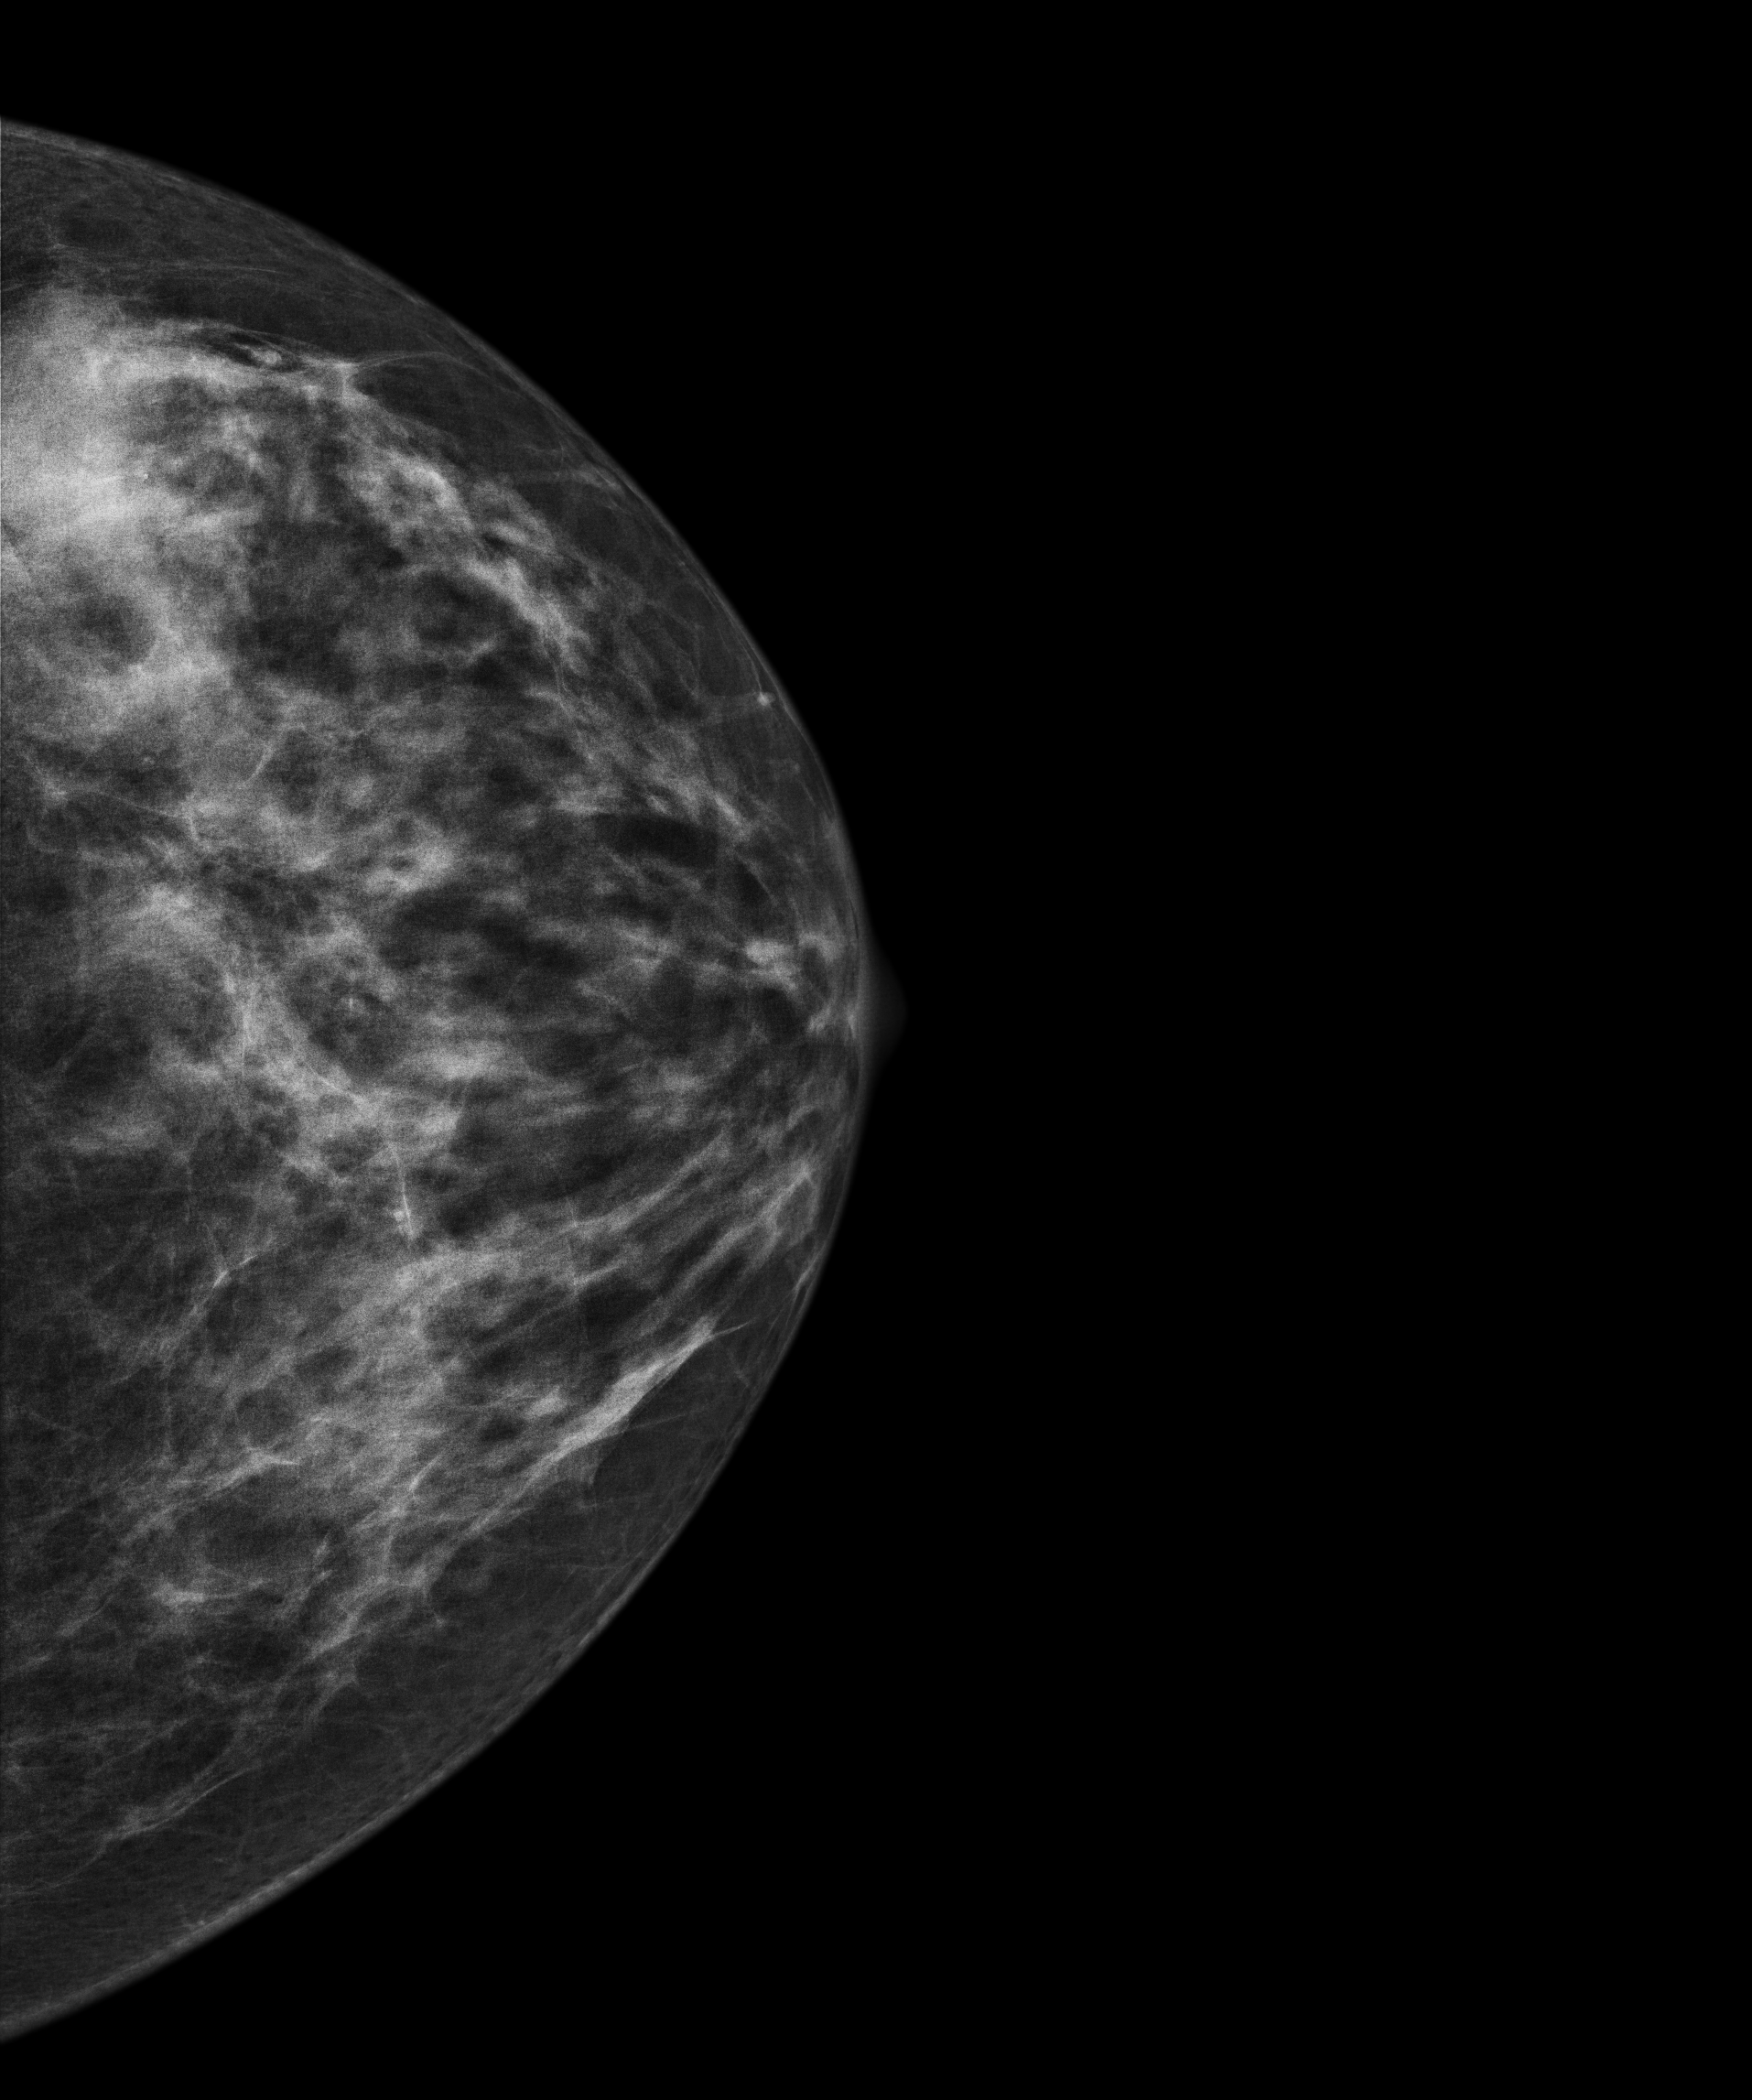
Left-breast mammogram, CC. 53-year-old patient.
This breast has a mass, pathology-confirmed malignant. Molecular subtype: triple-negative.